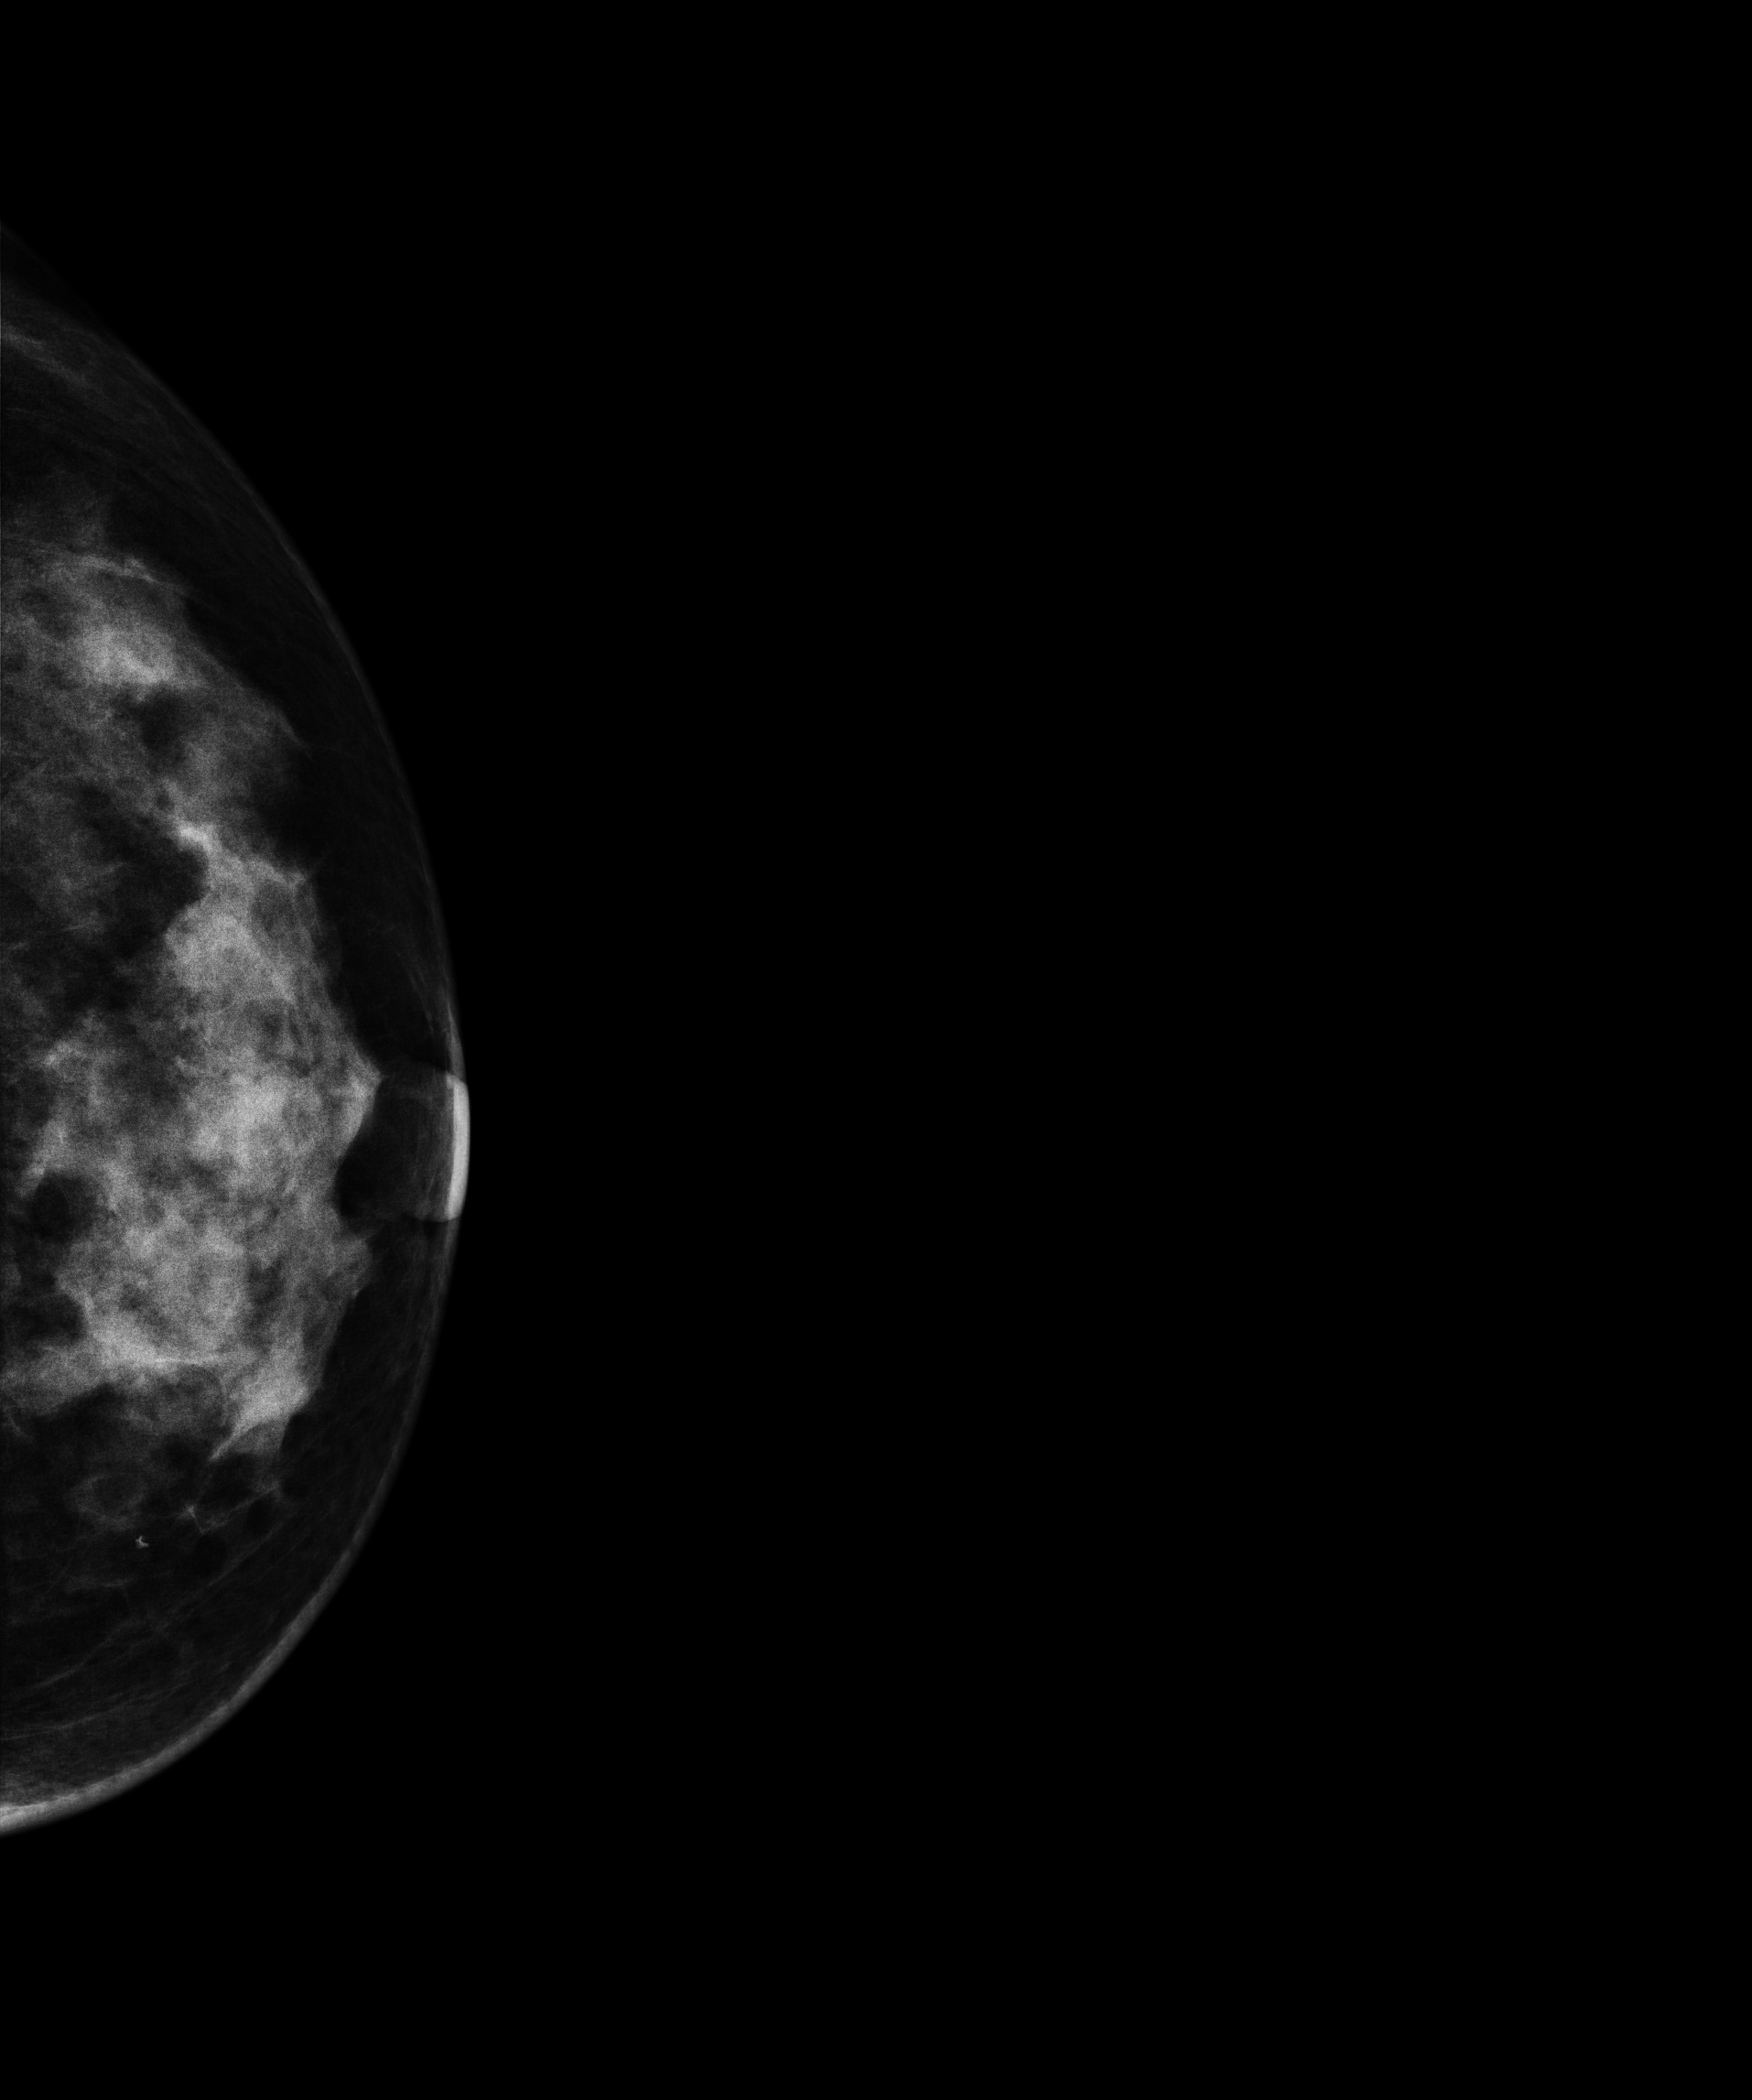
Digital mammography. Left breast, cranio-caudal projection. 44-year-old patient.
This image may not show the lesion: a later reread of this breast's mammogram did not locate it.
This breast has a mass, biopsy-confirmed malignant.